Right-breast mammogram, cranio-caudal. 46-year-old patient.
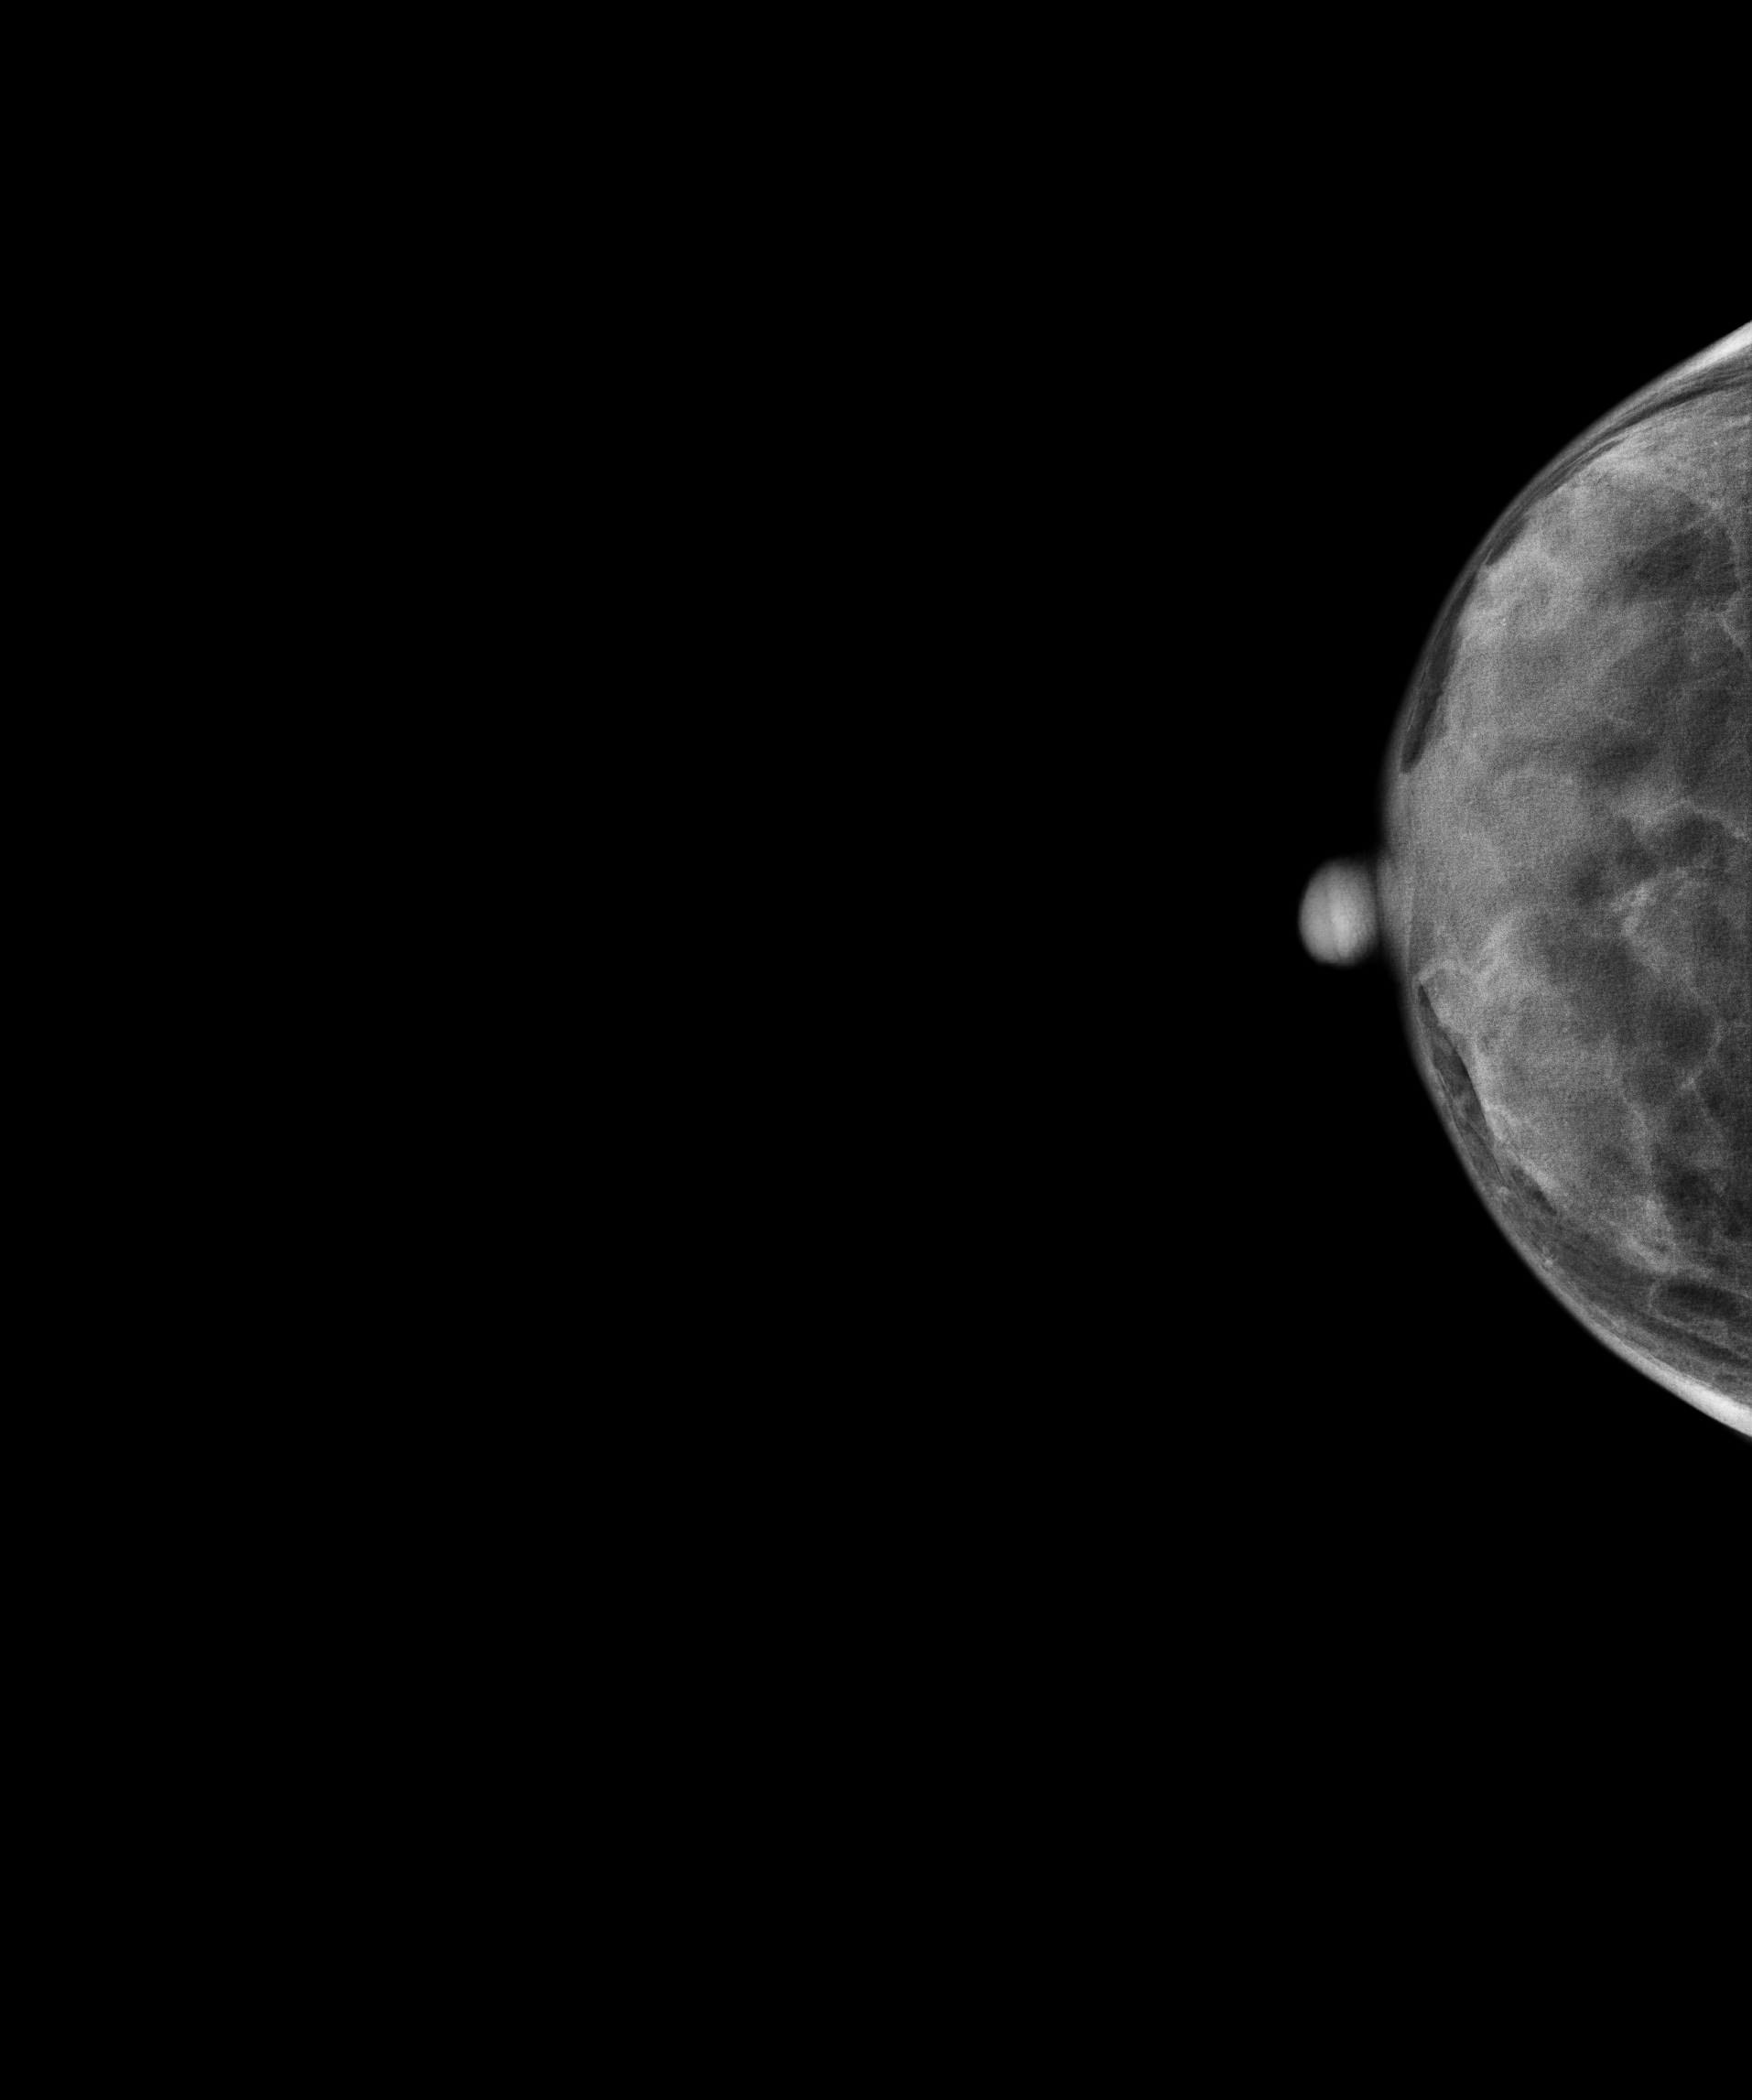
Contralateral breast — no documented abnormality on this side.